Cranio-caudal mammogram of the left breast. 32-year-old patient.
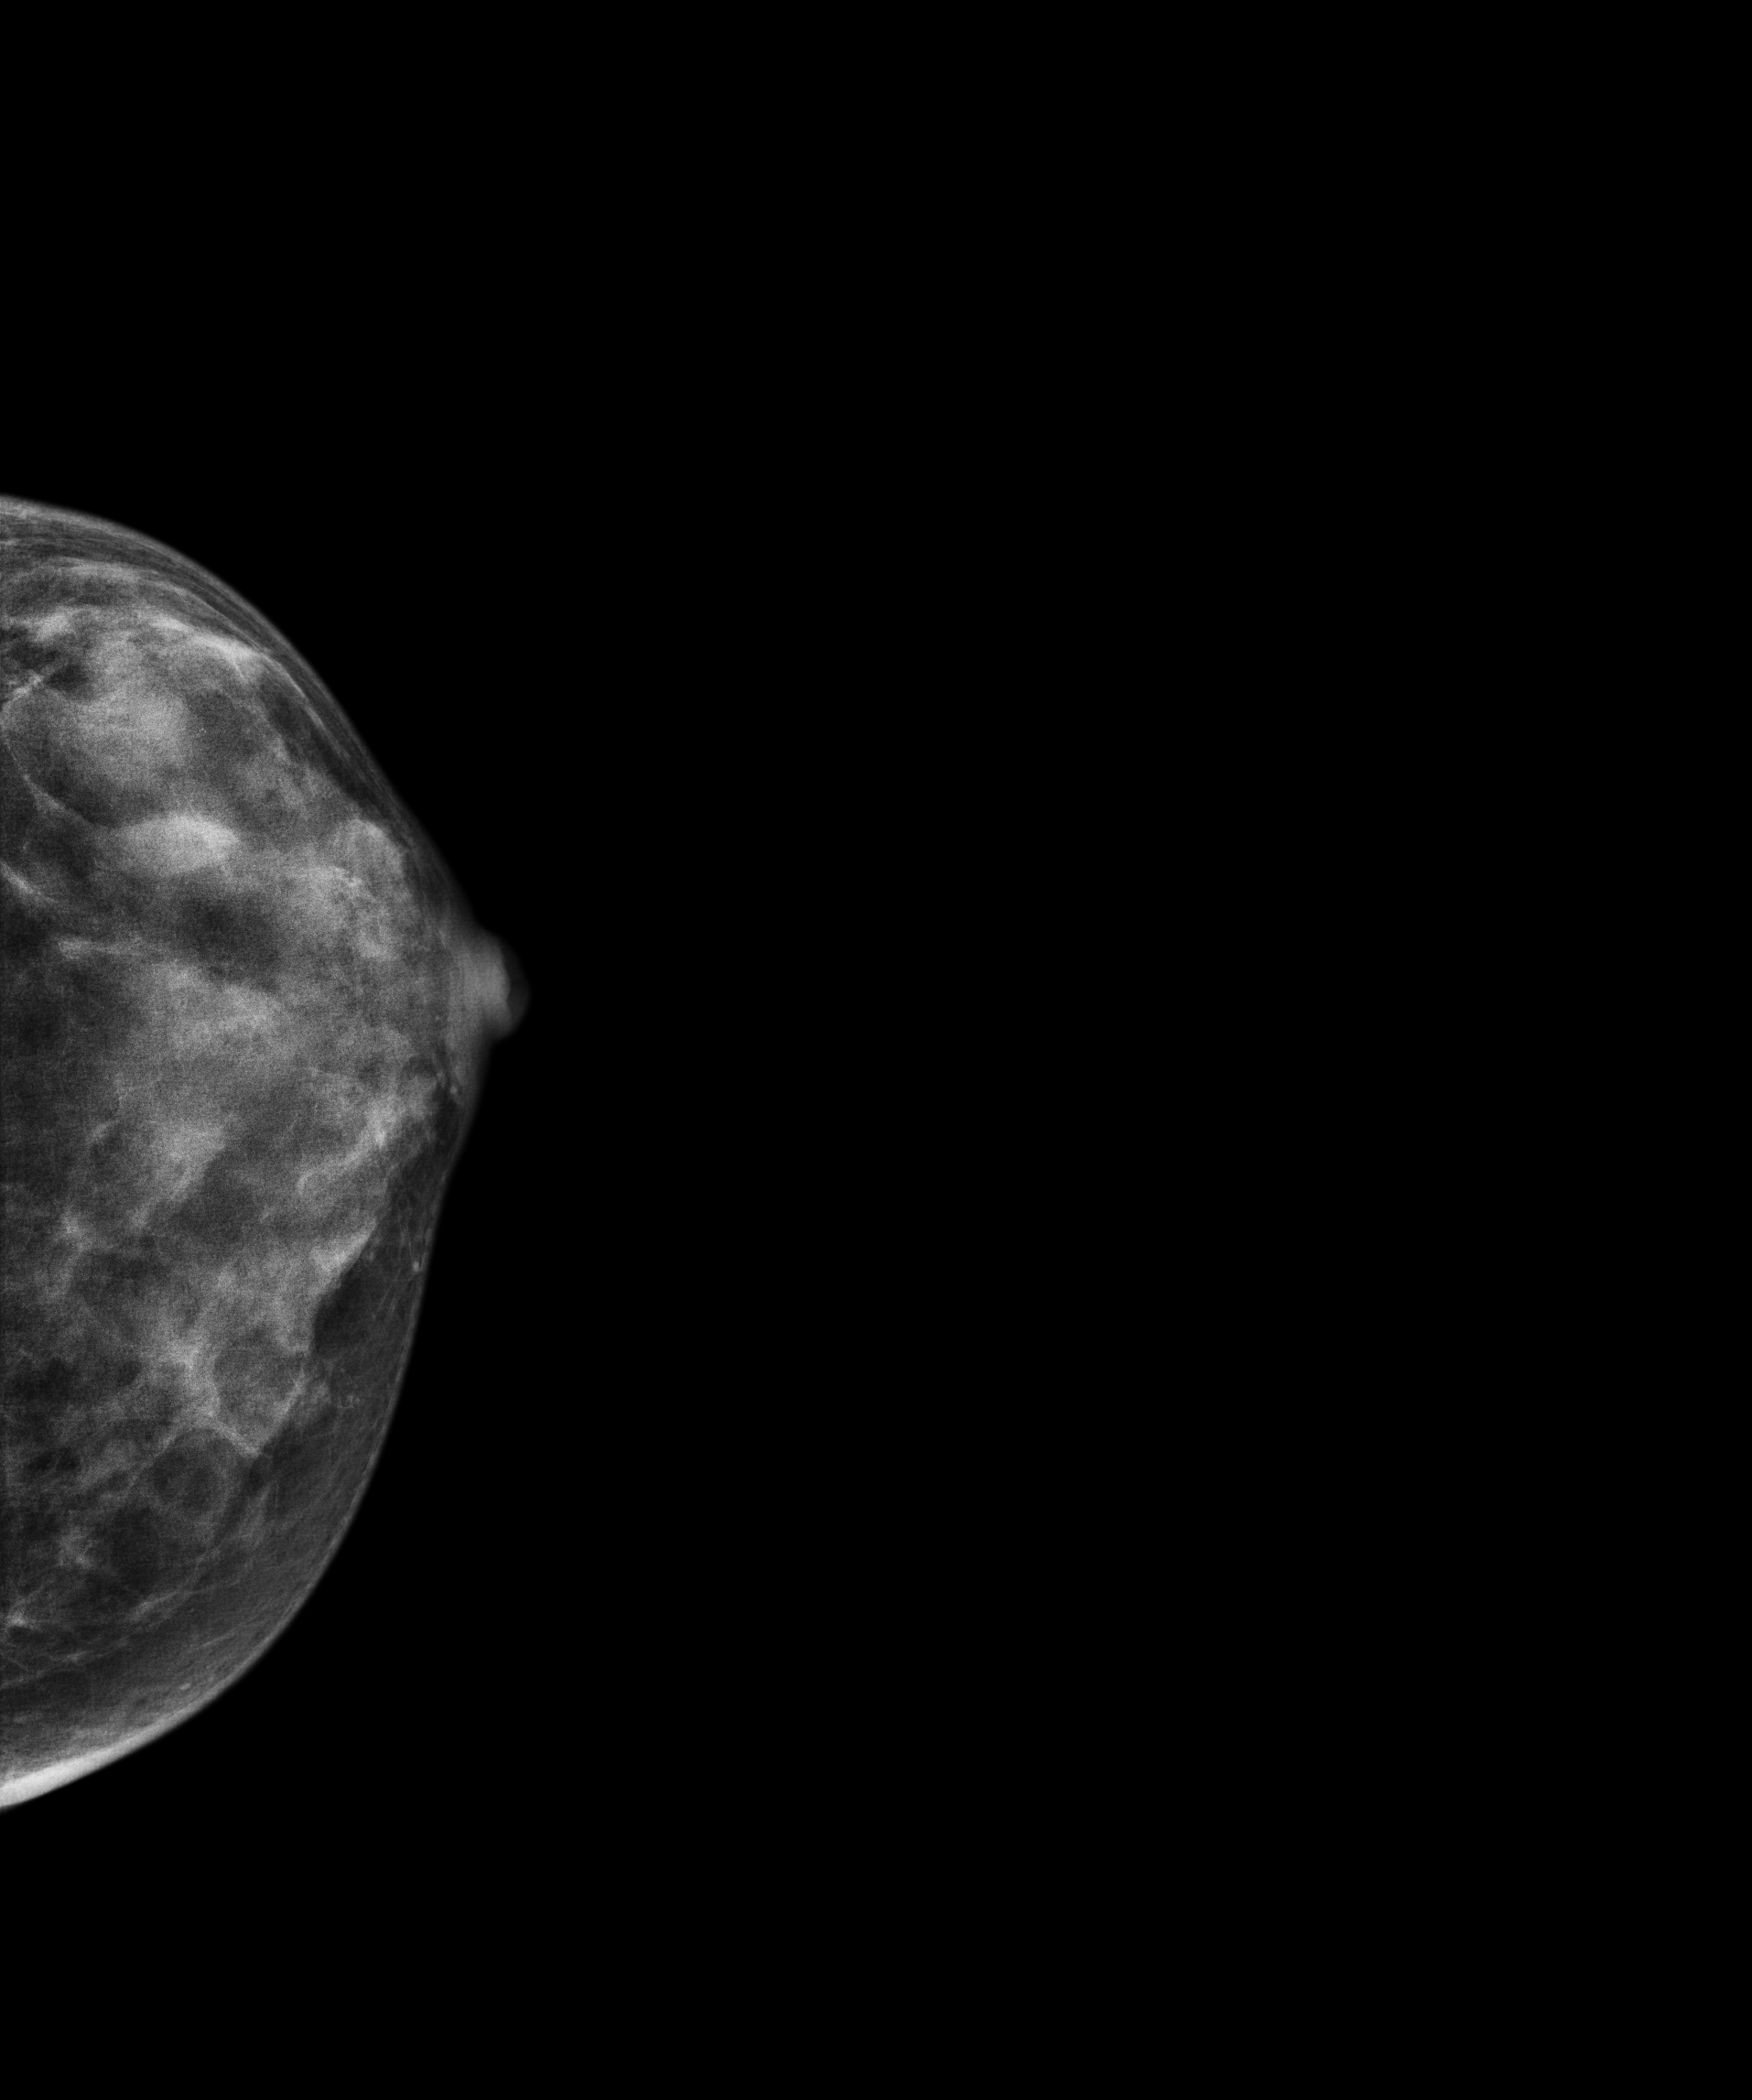
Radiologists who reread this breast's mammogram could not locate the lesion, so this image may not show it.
This breast has a mass, pathology-confirmed benign.